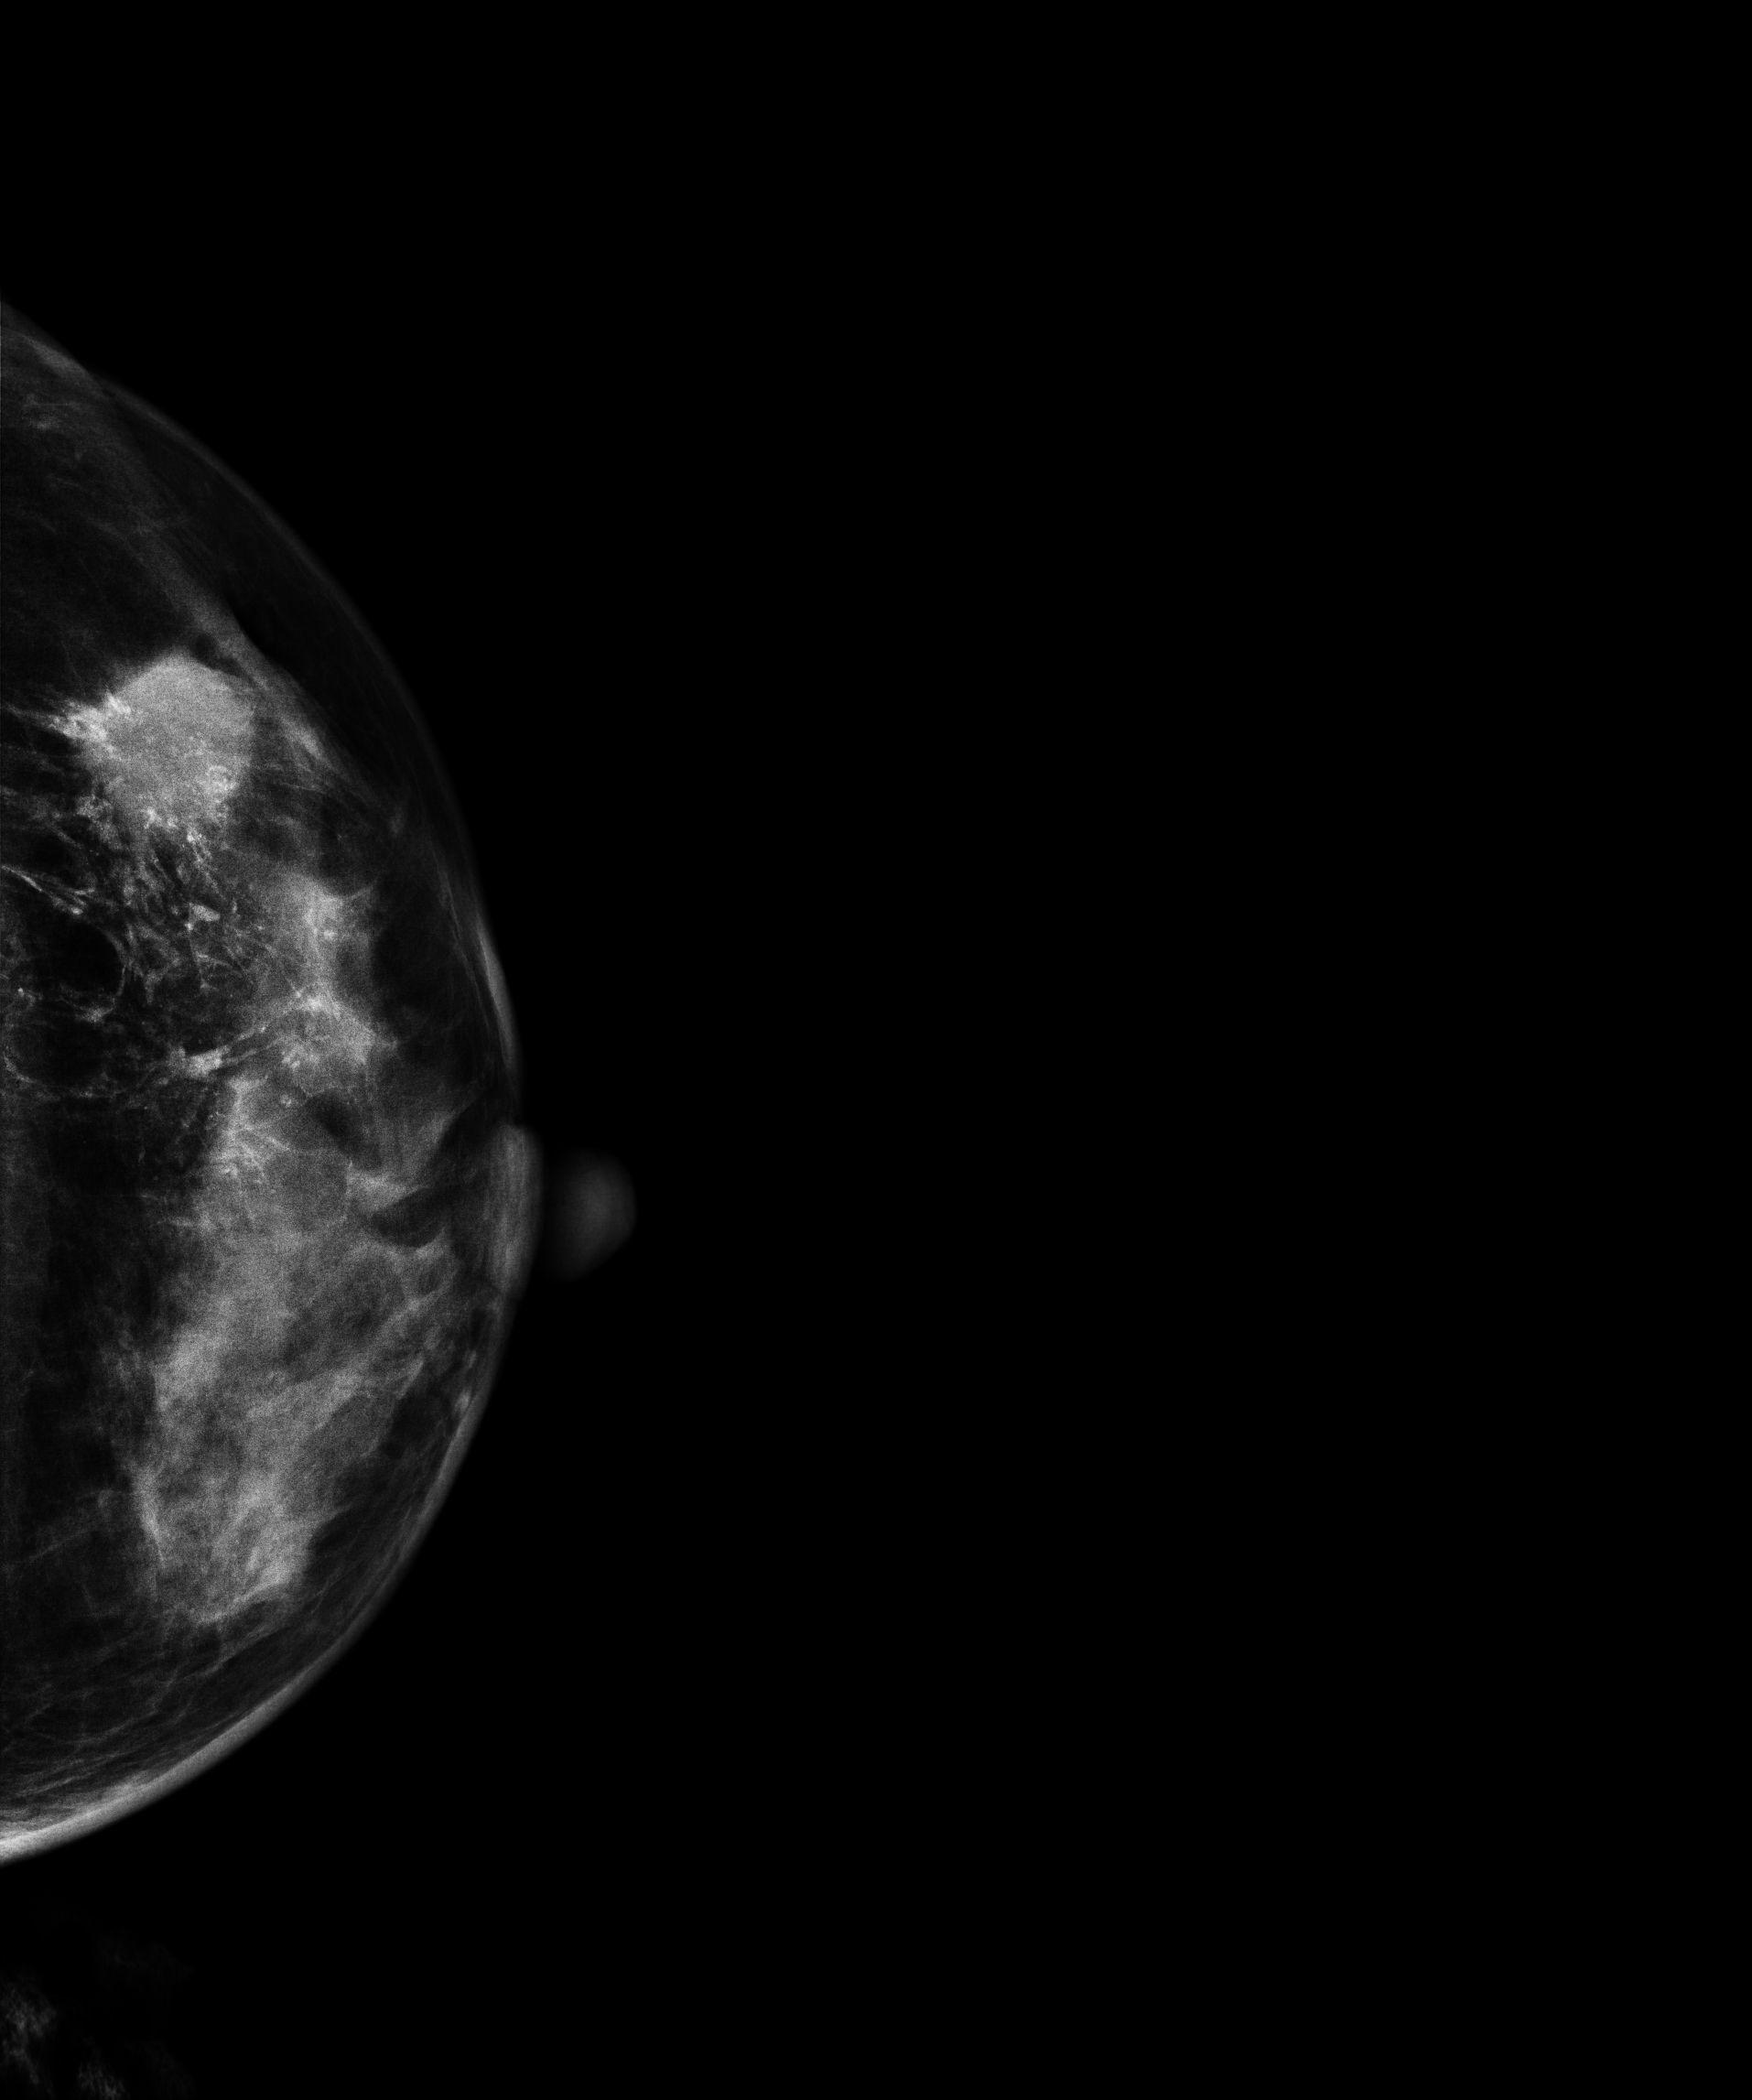
Digital mammography. Left breast, CC projection. 33-year-old patient.
This breast has a mass and calcifications, biopsy-confirmed malignant. Molecular subtype: luminal B.